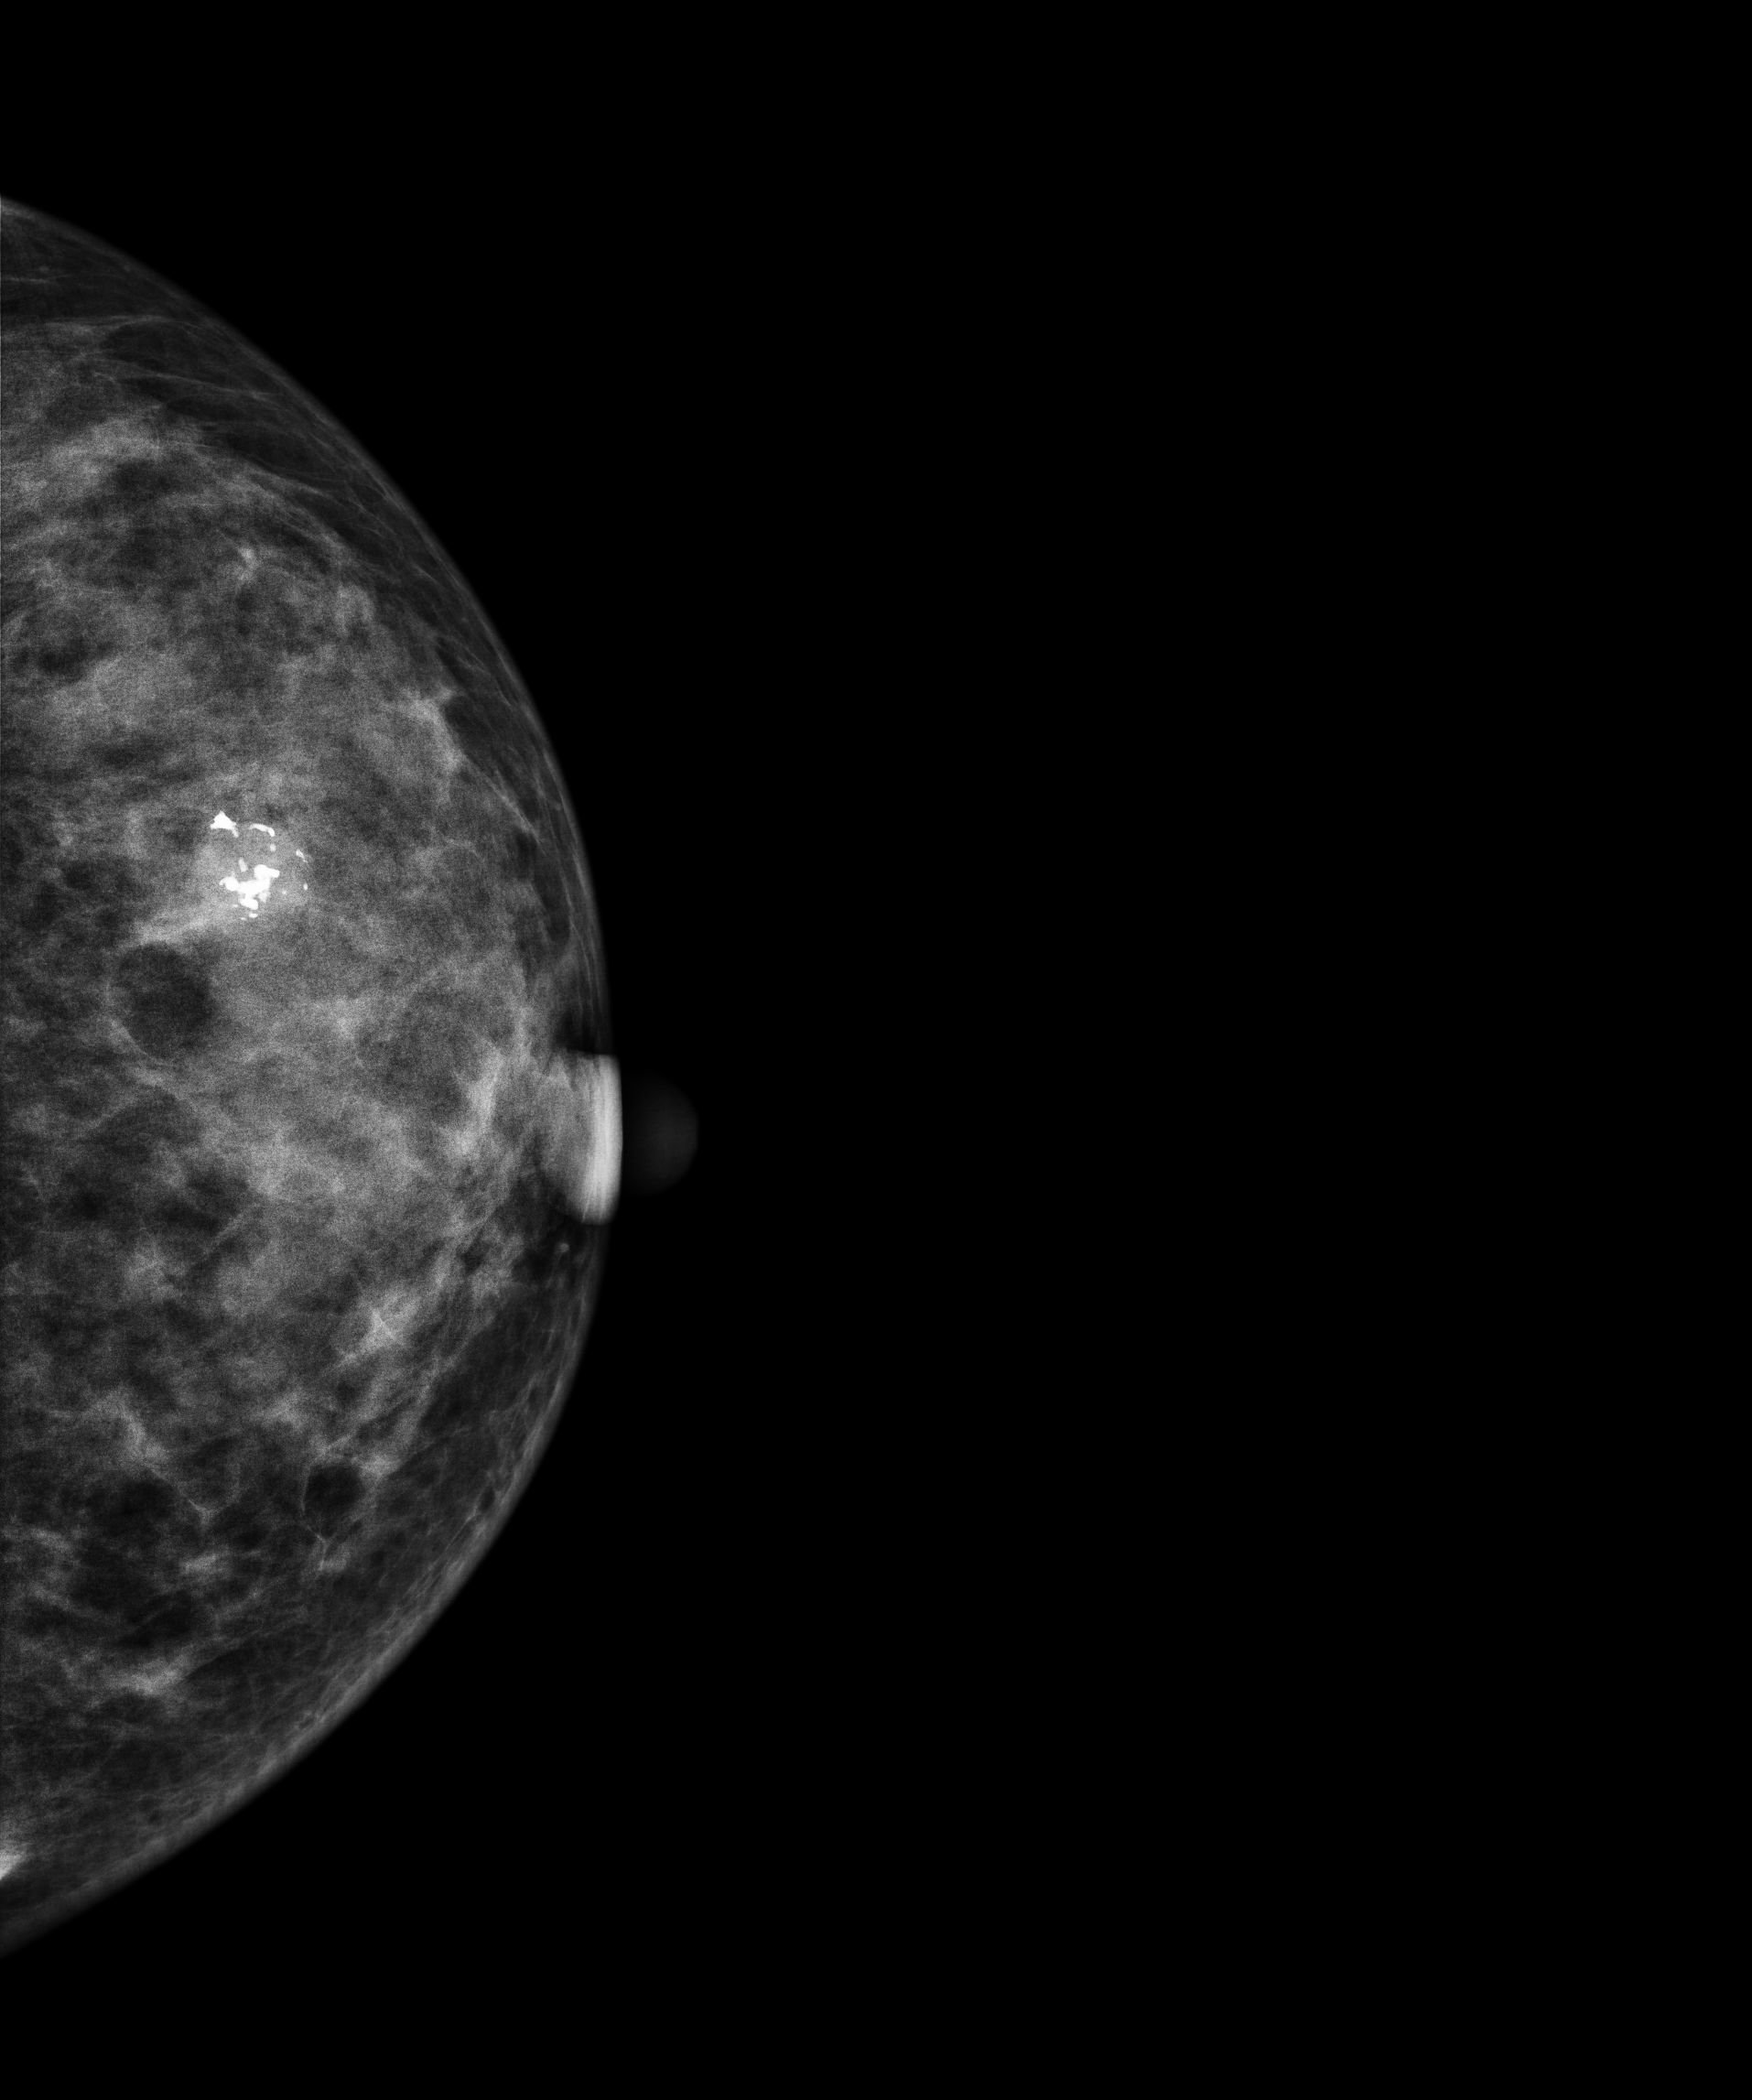
Mammogram — left cranio-caudal. 49 y/o patient.
This breast has a mass and calcifications, pathology-confirmed benign.